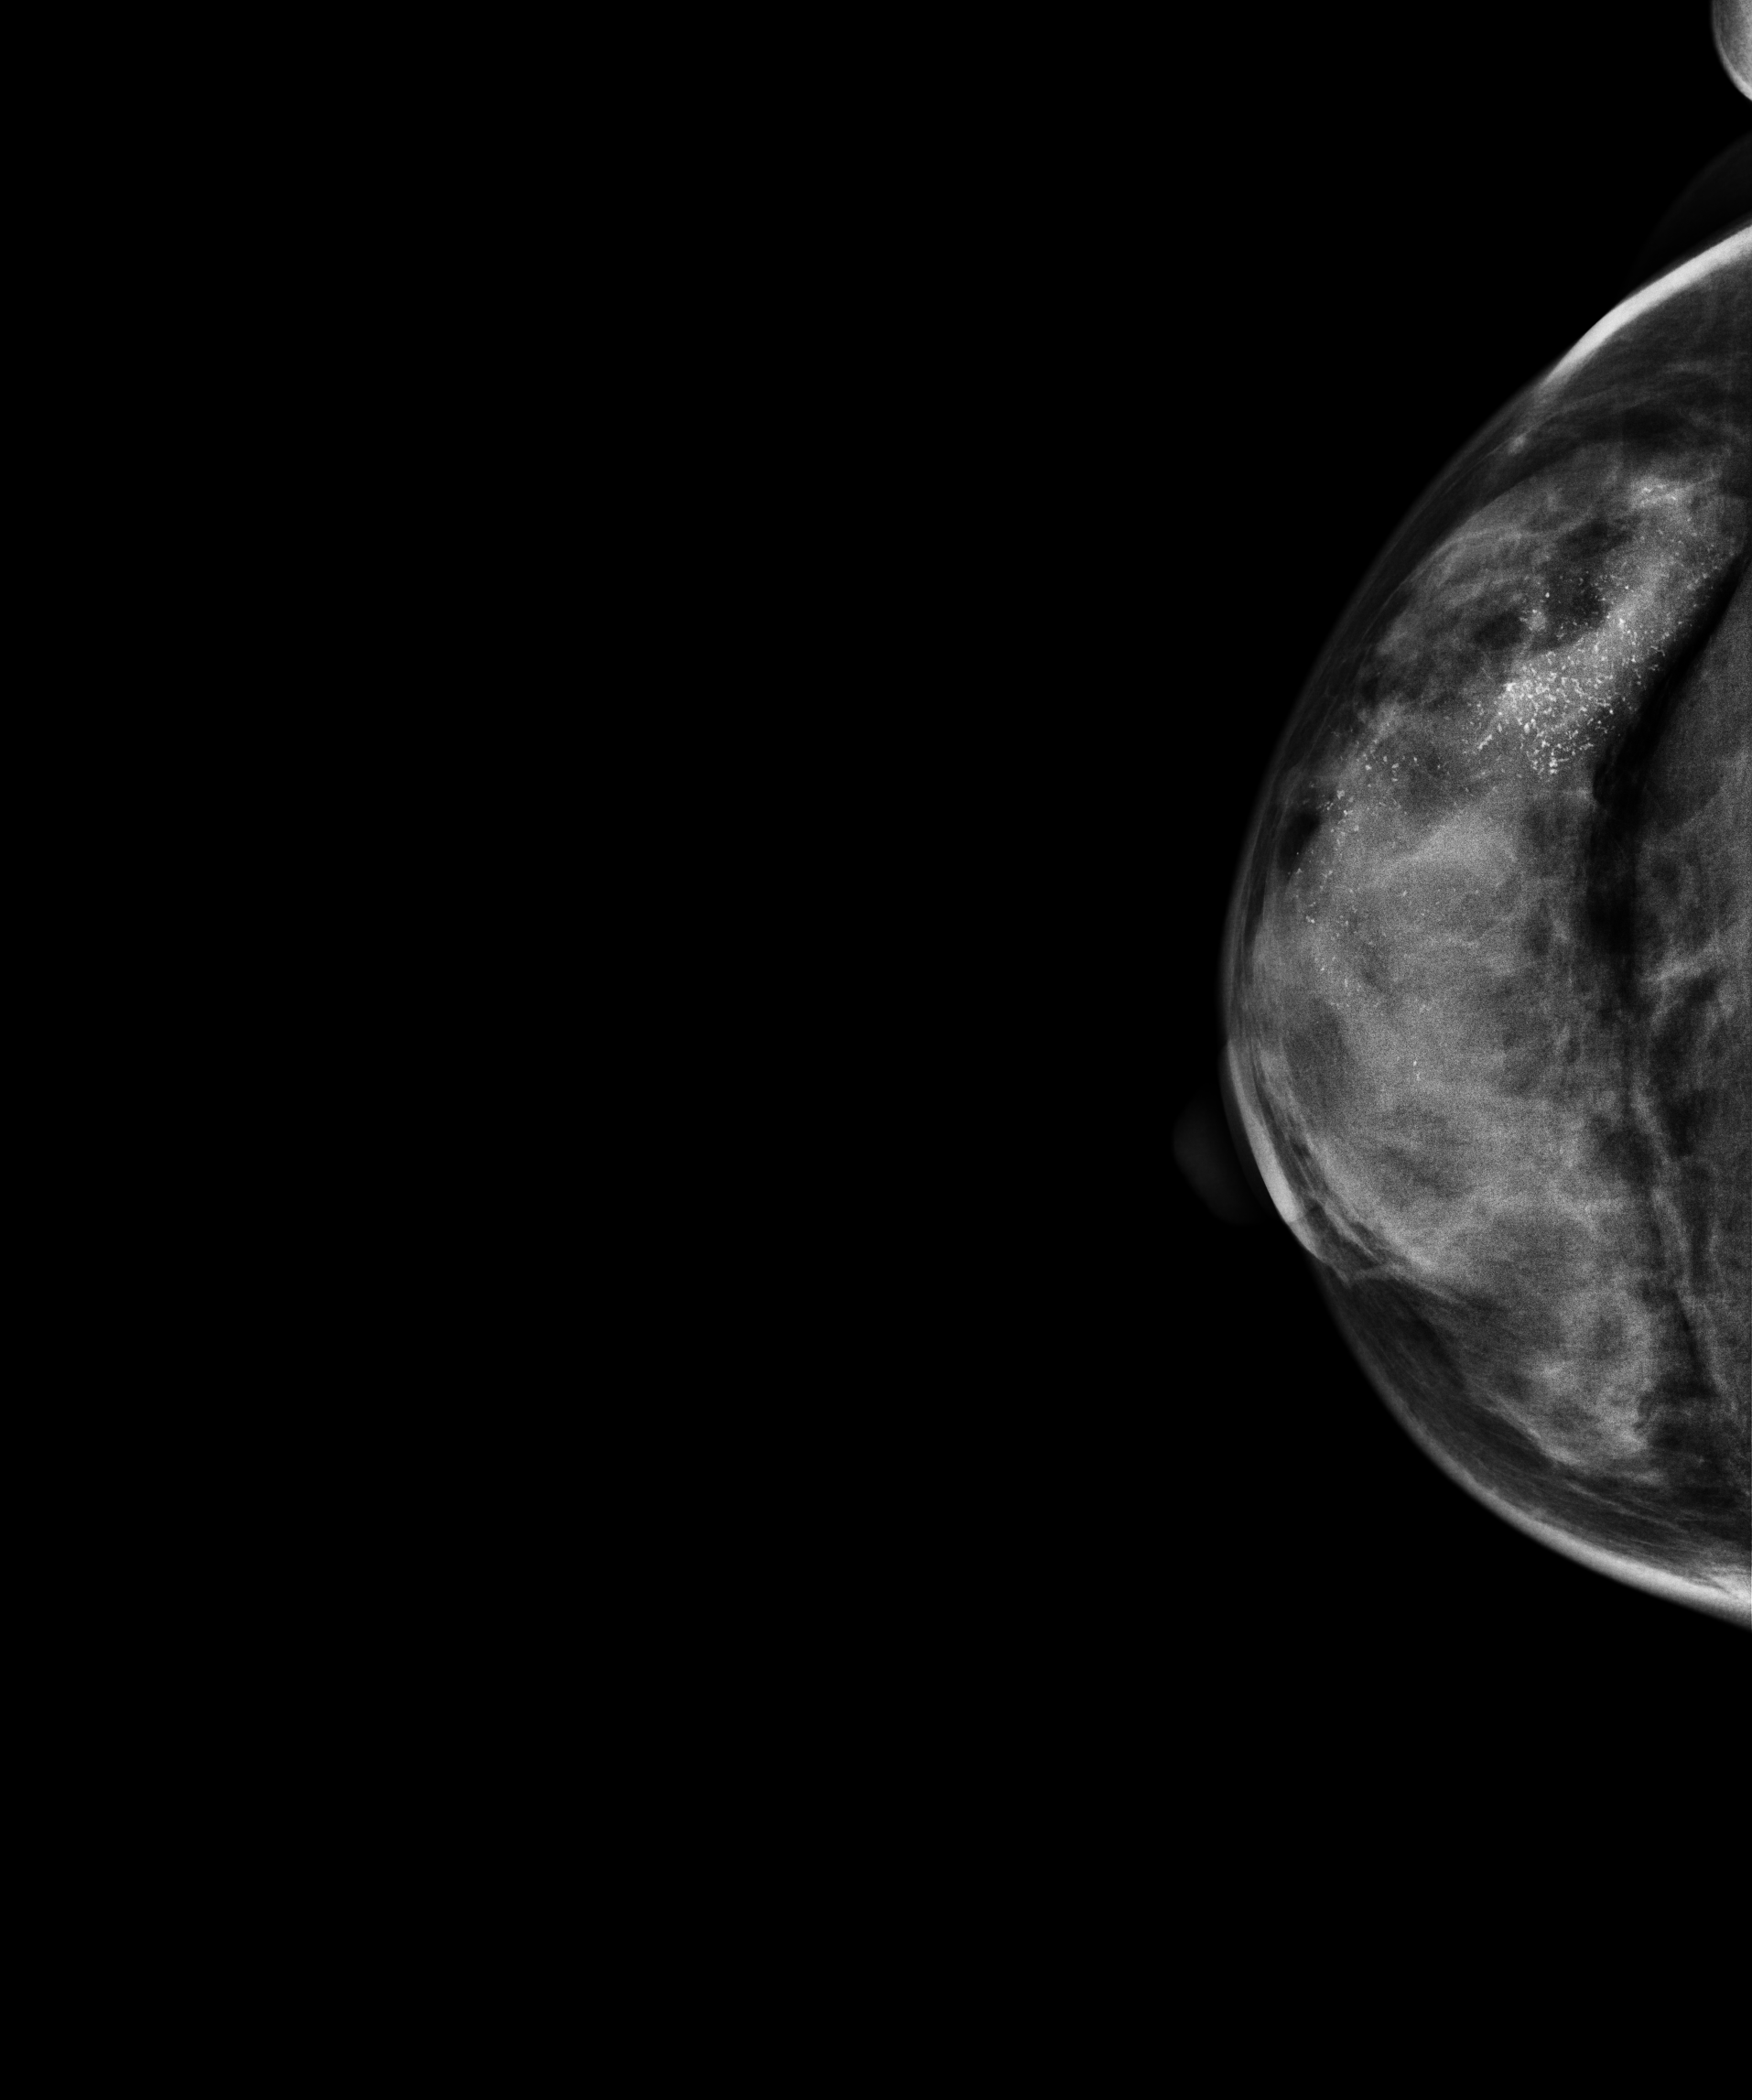
Mammogram — right CC. Patient age 44.
This breast has calcifications, biopsy-confirmed malignant. Molecular subtype: luminal A.